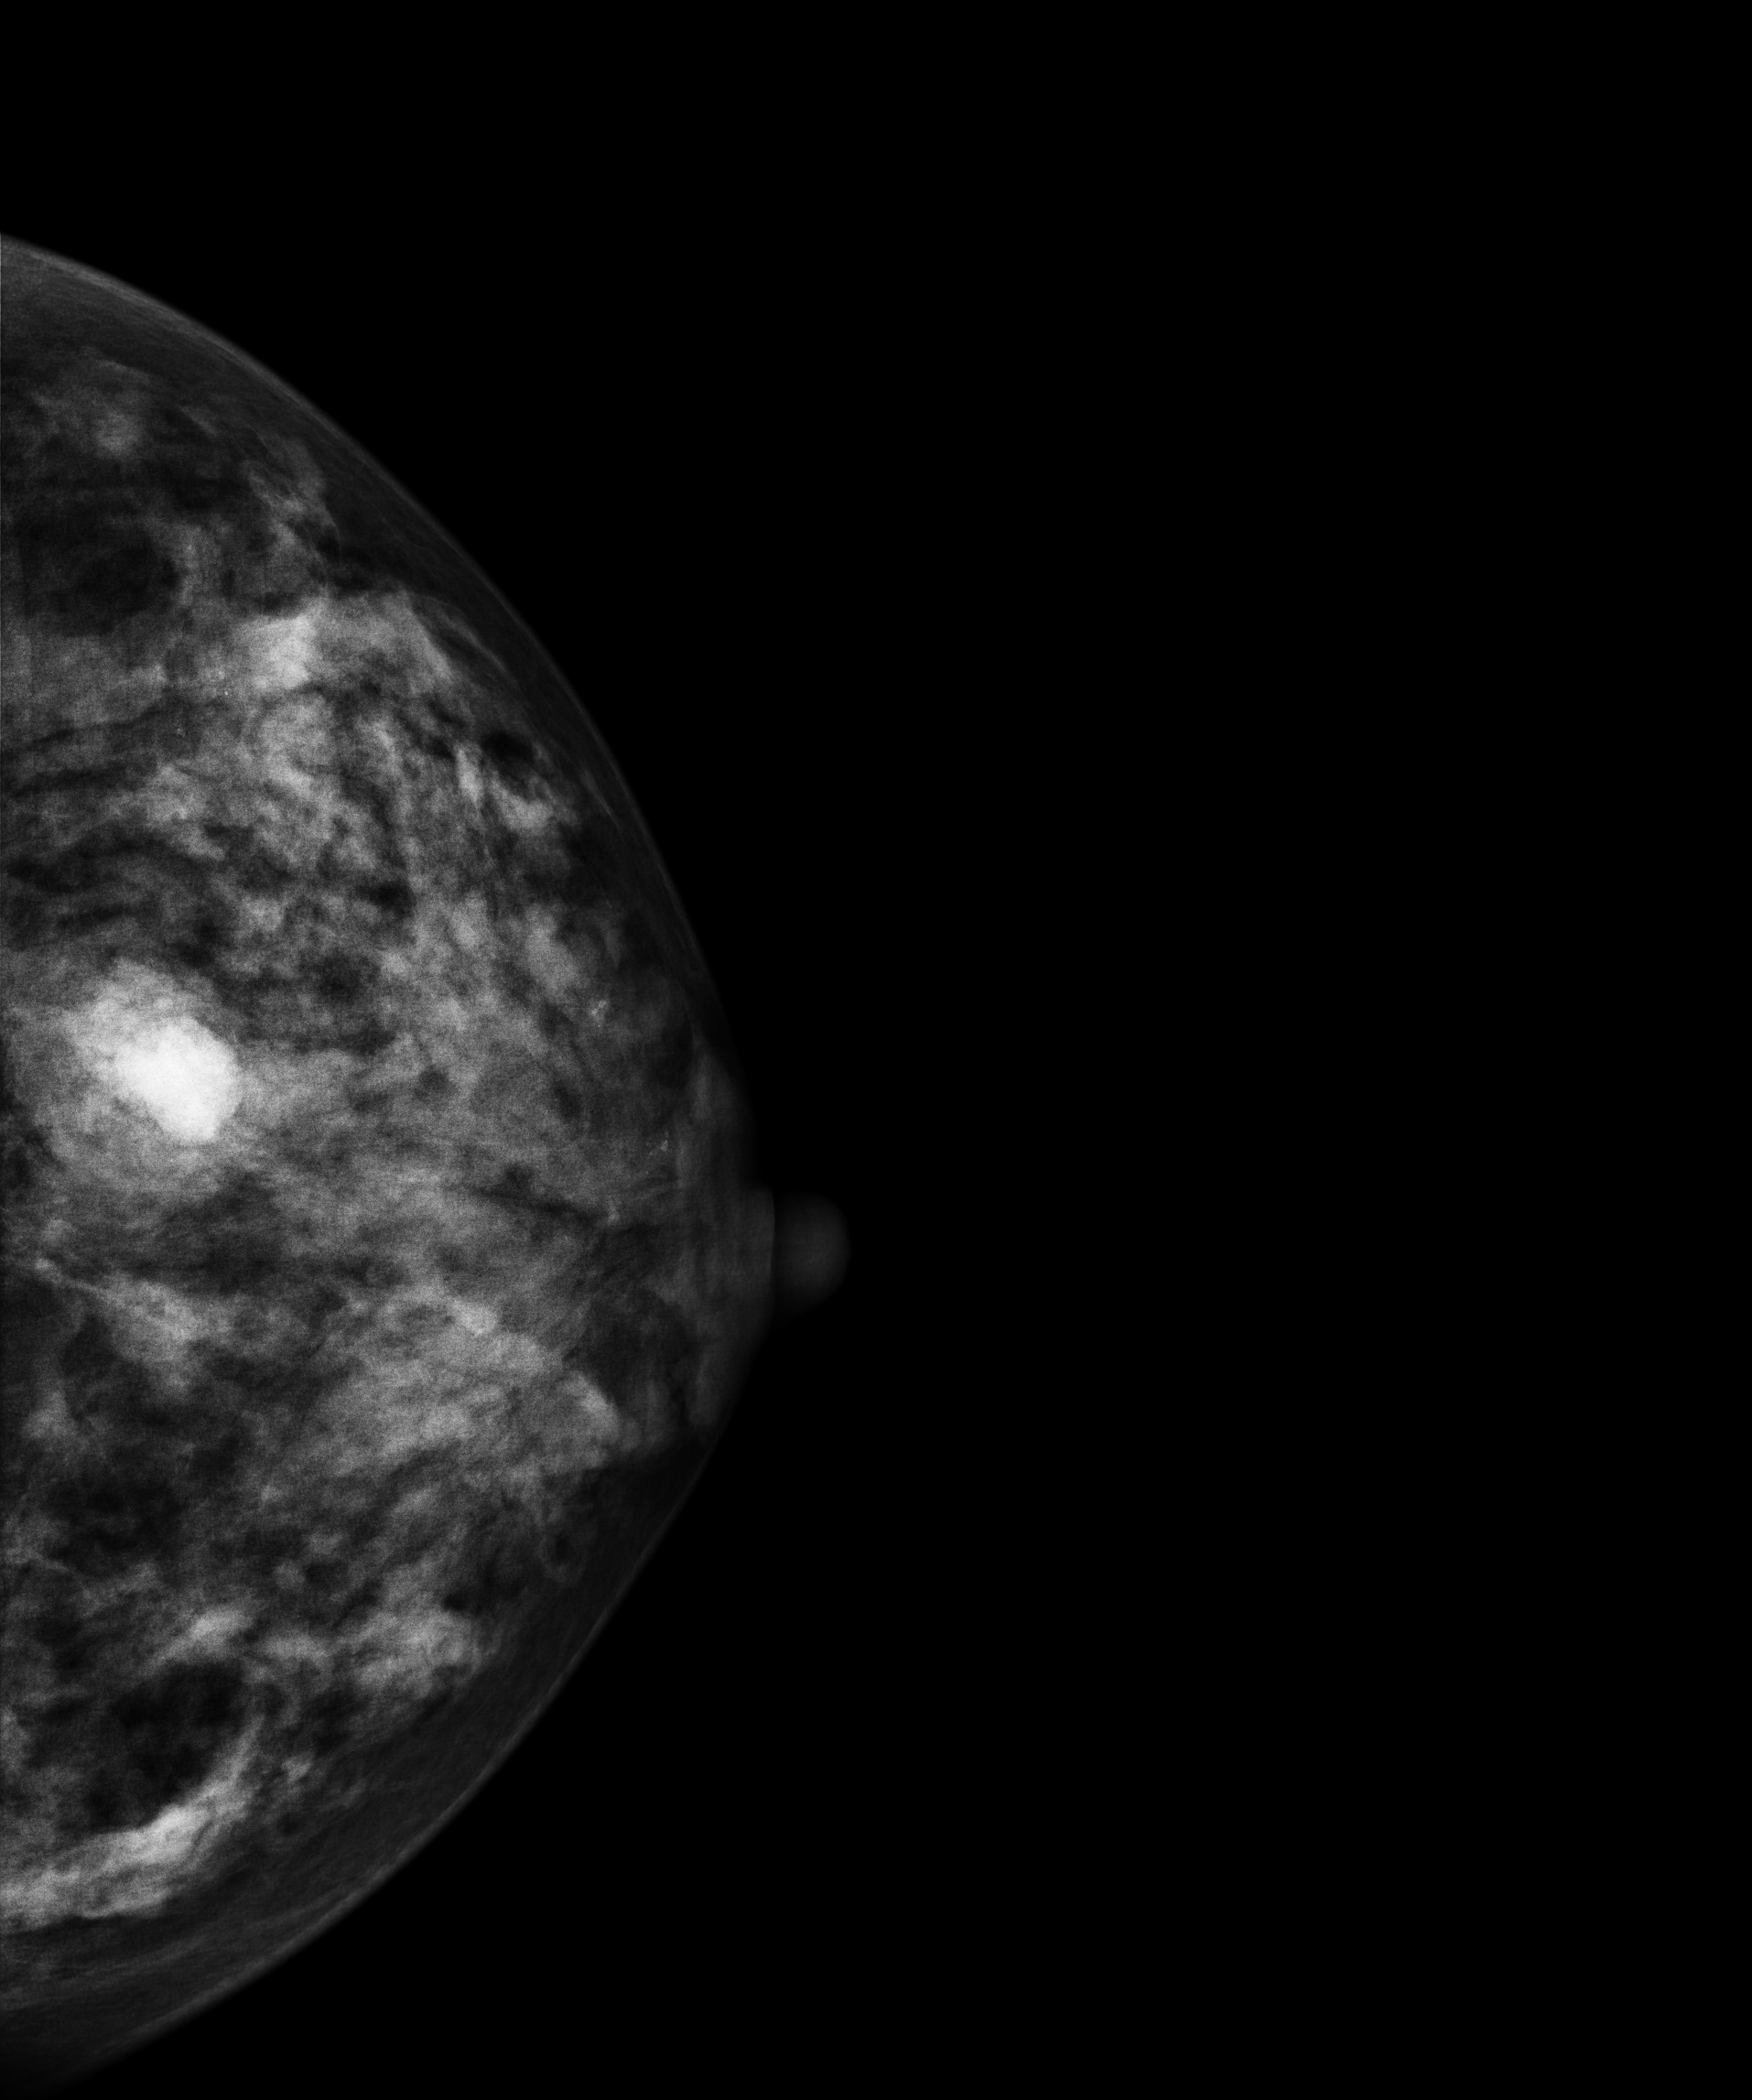
CC mammogram of the left breast. Patient age 35.
This breast has a mass, biopsy-proven benign.